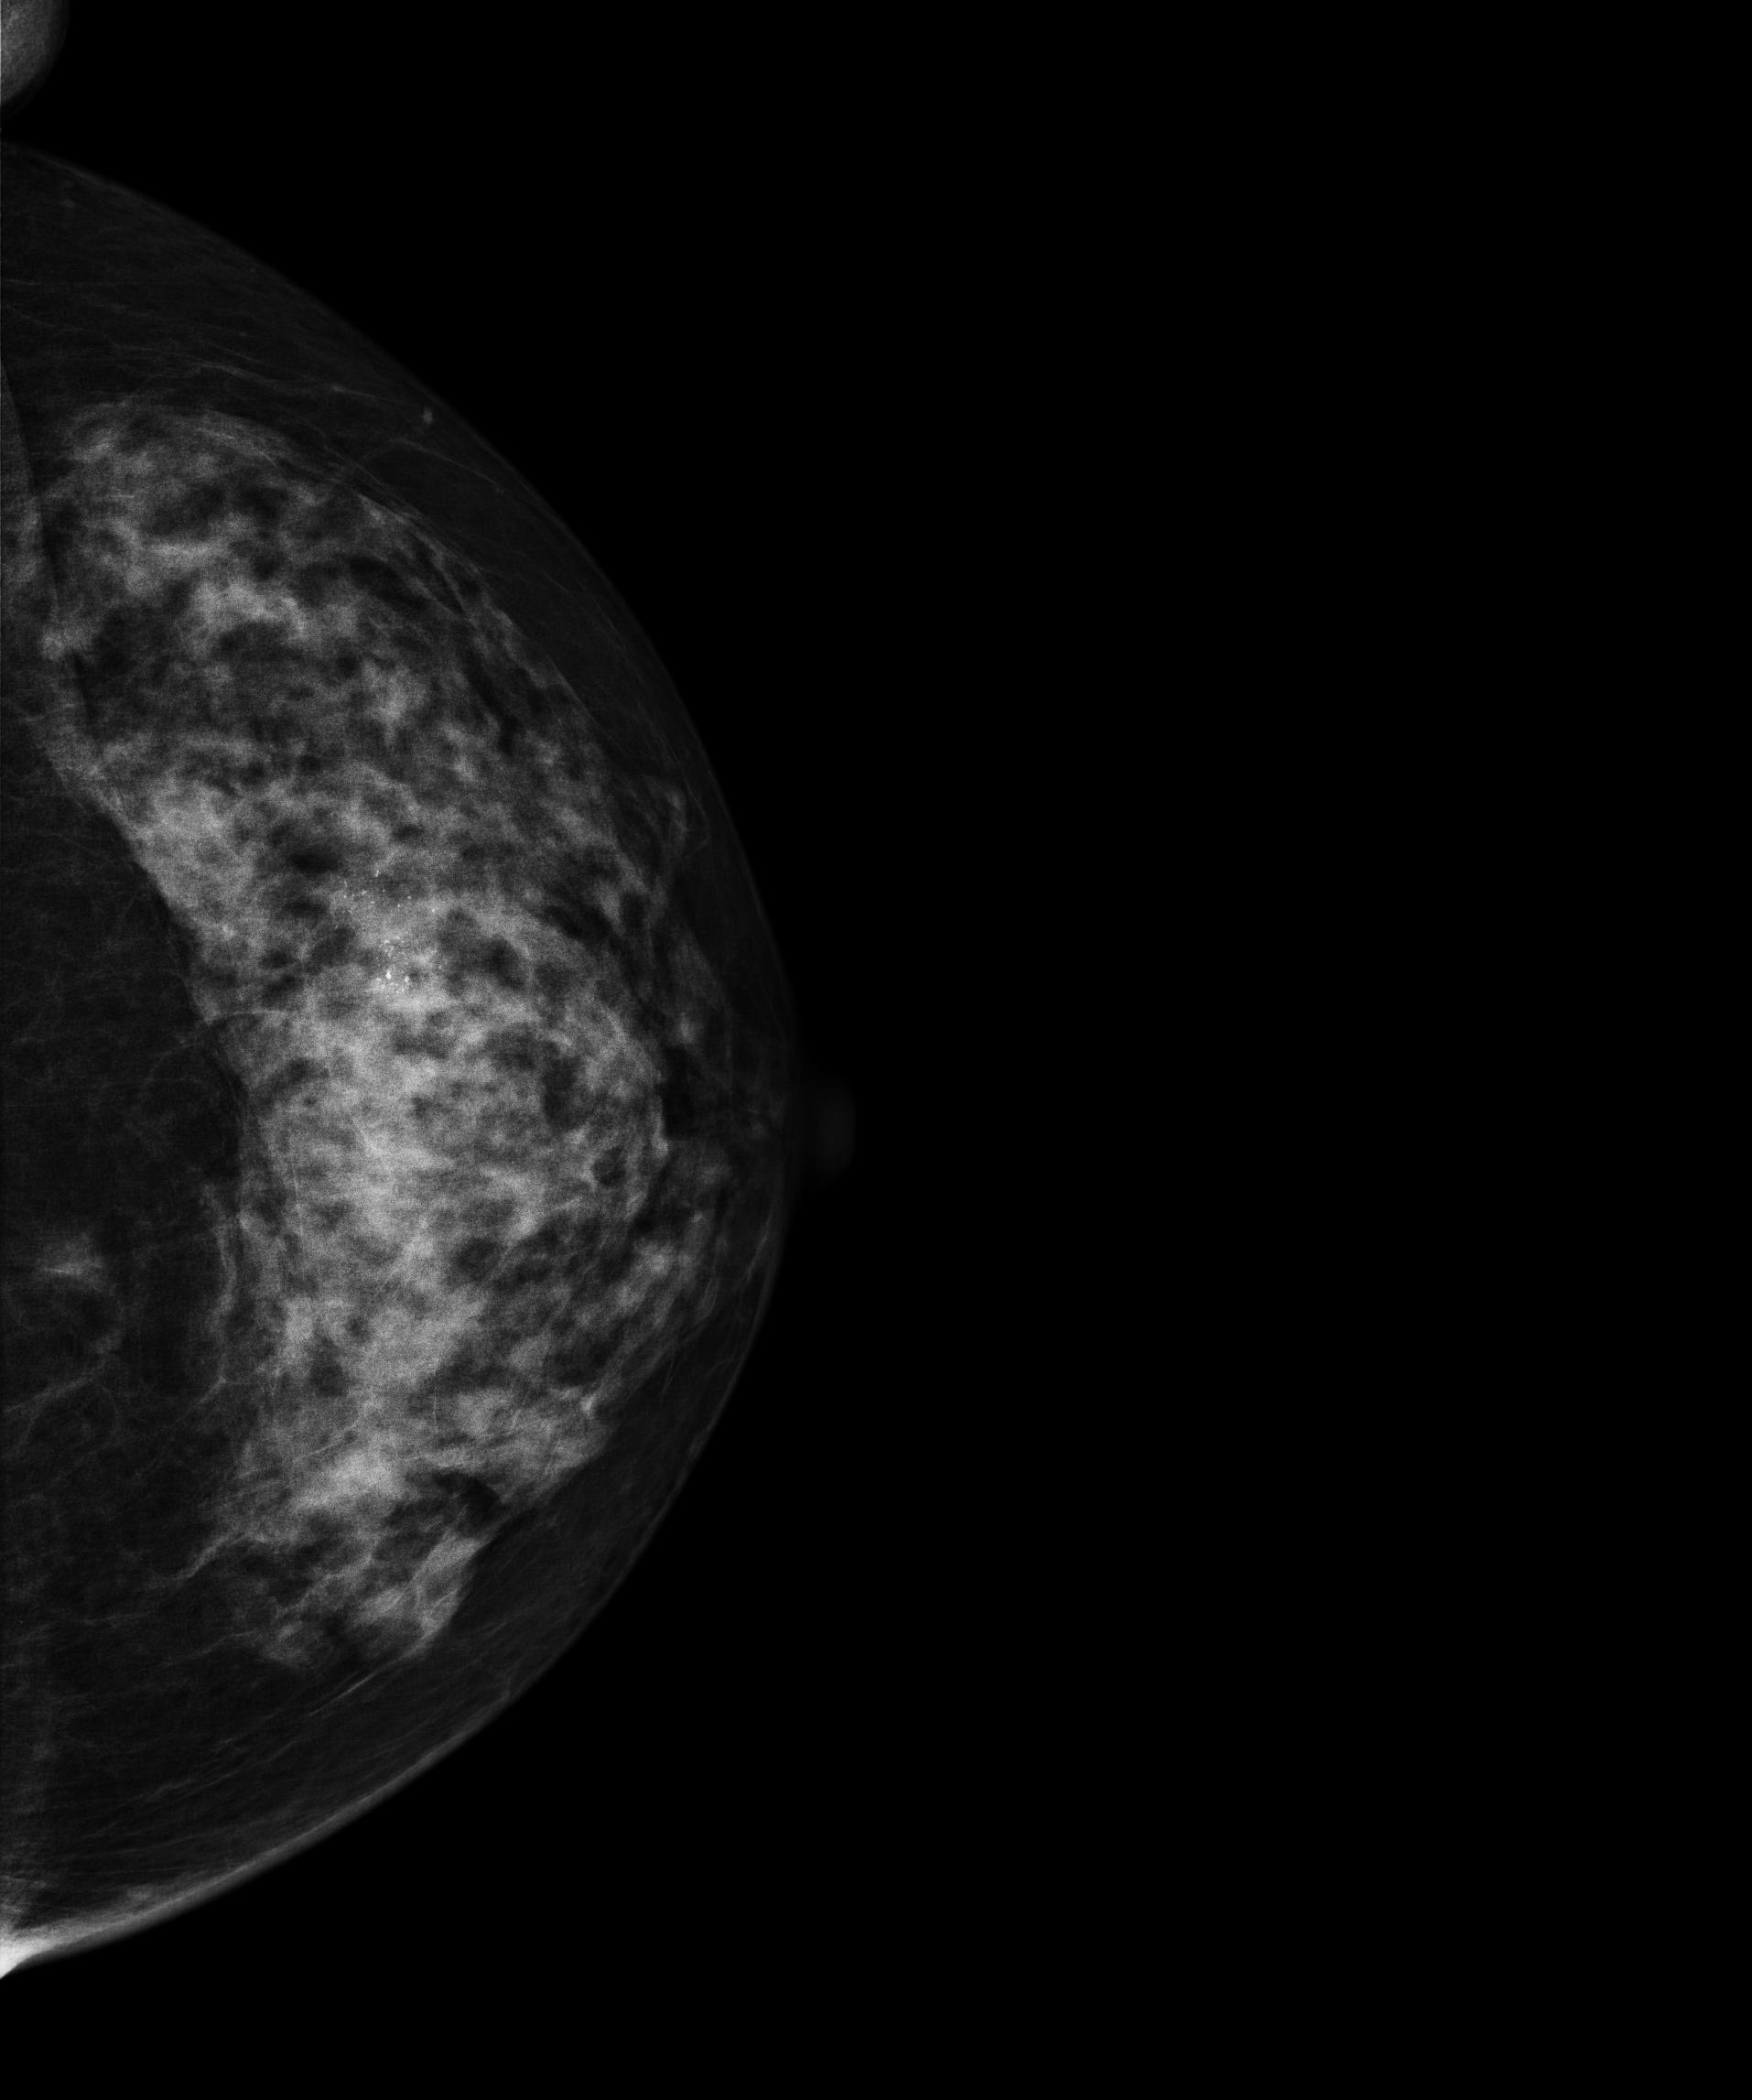
Mammogram, left breast, CC view. Patient age 62.
This breast has a mass and calcifications, biopsy-confirmed malignant.